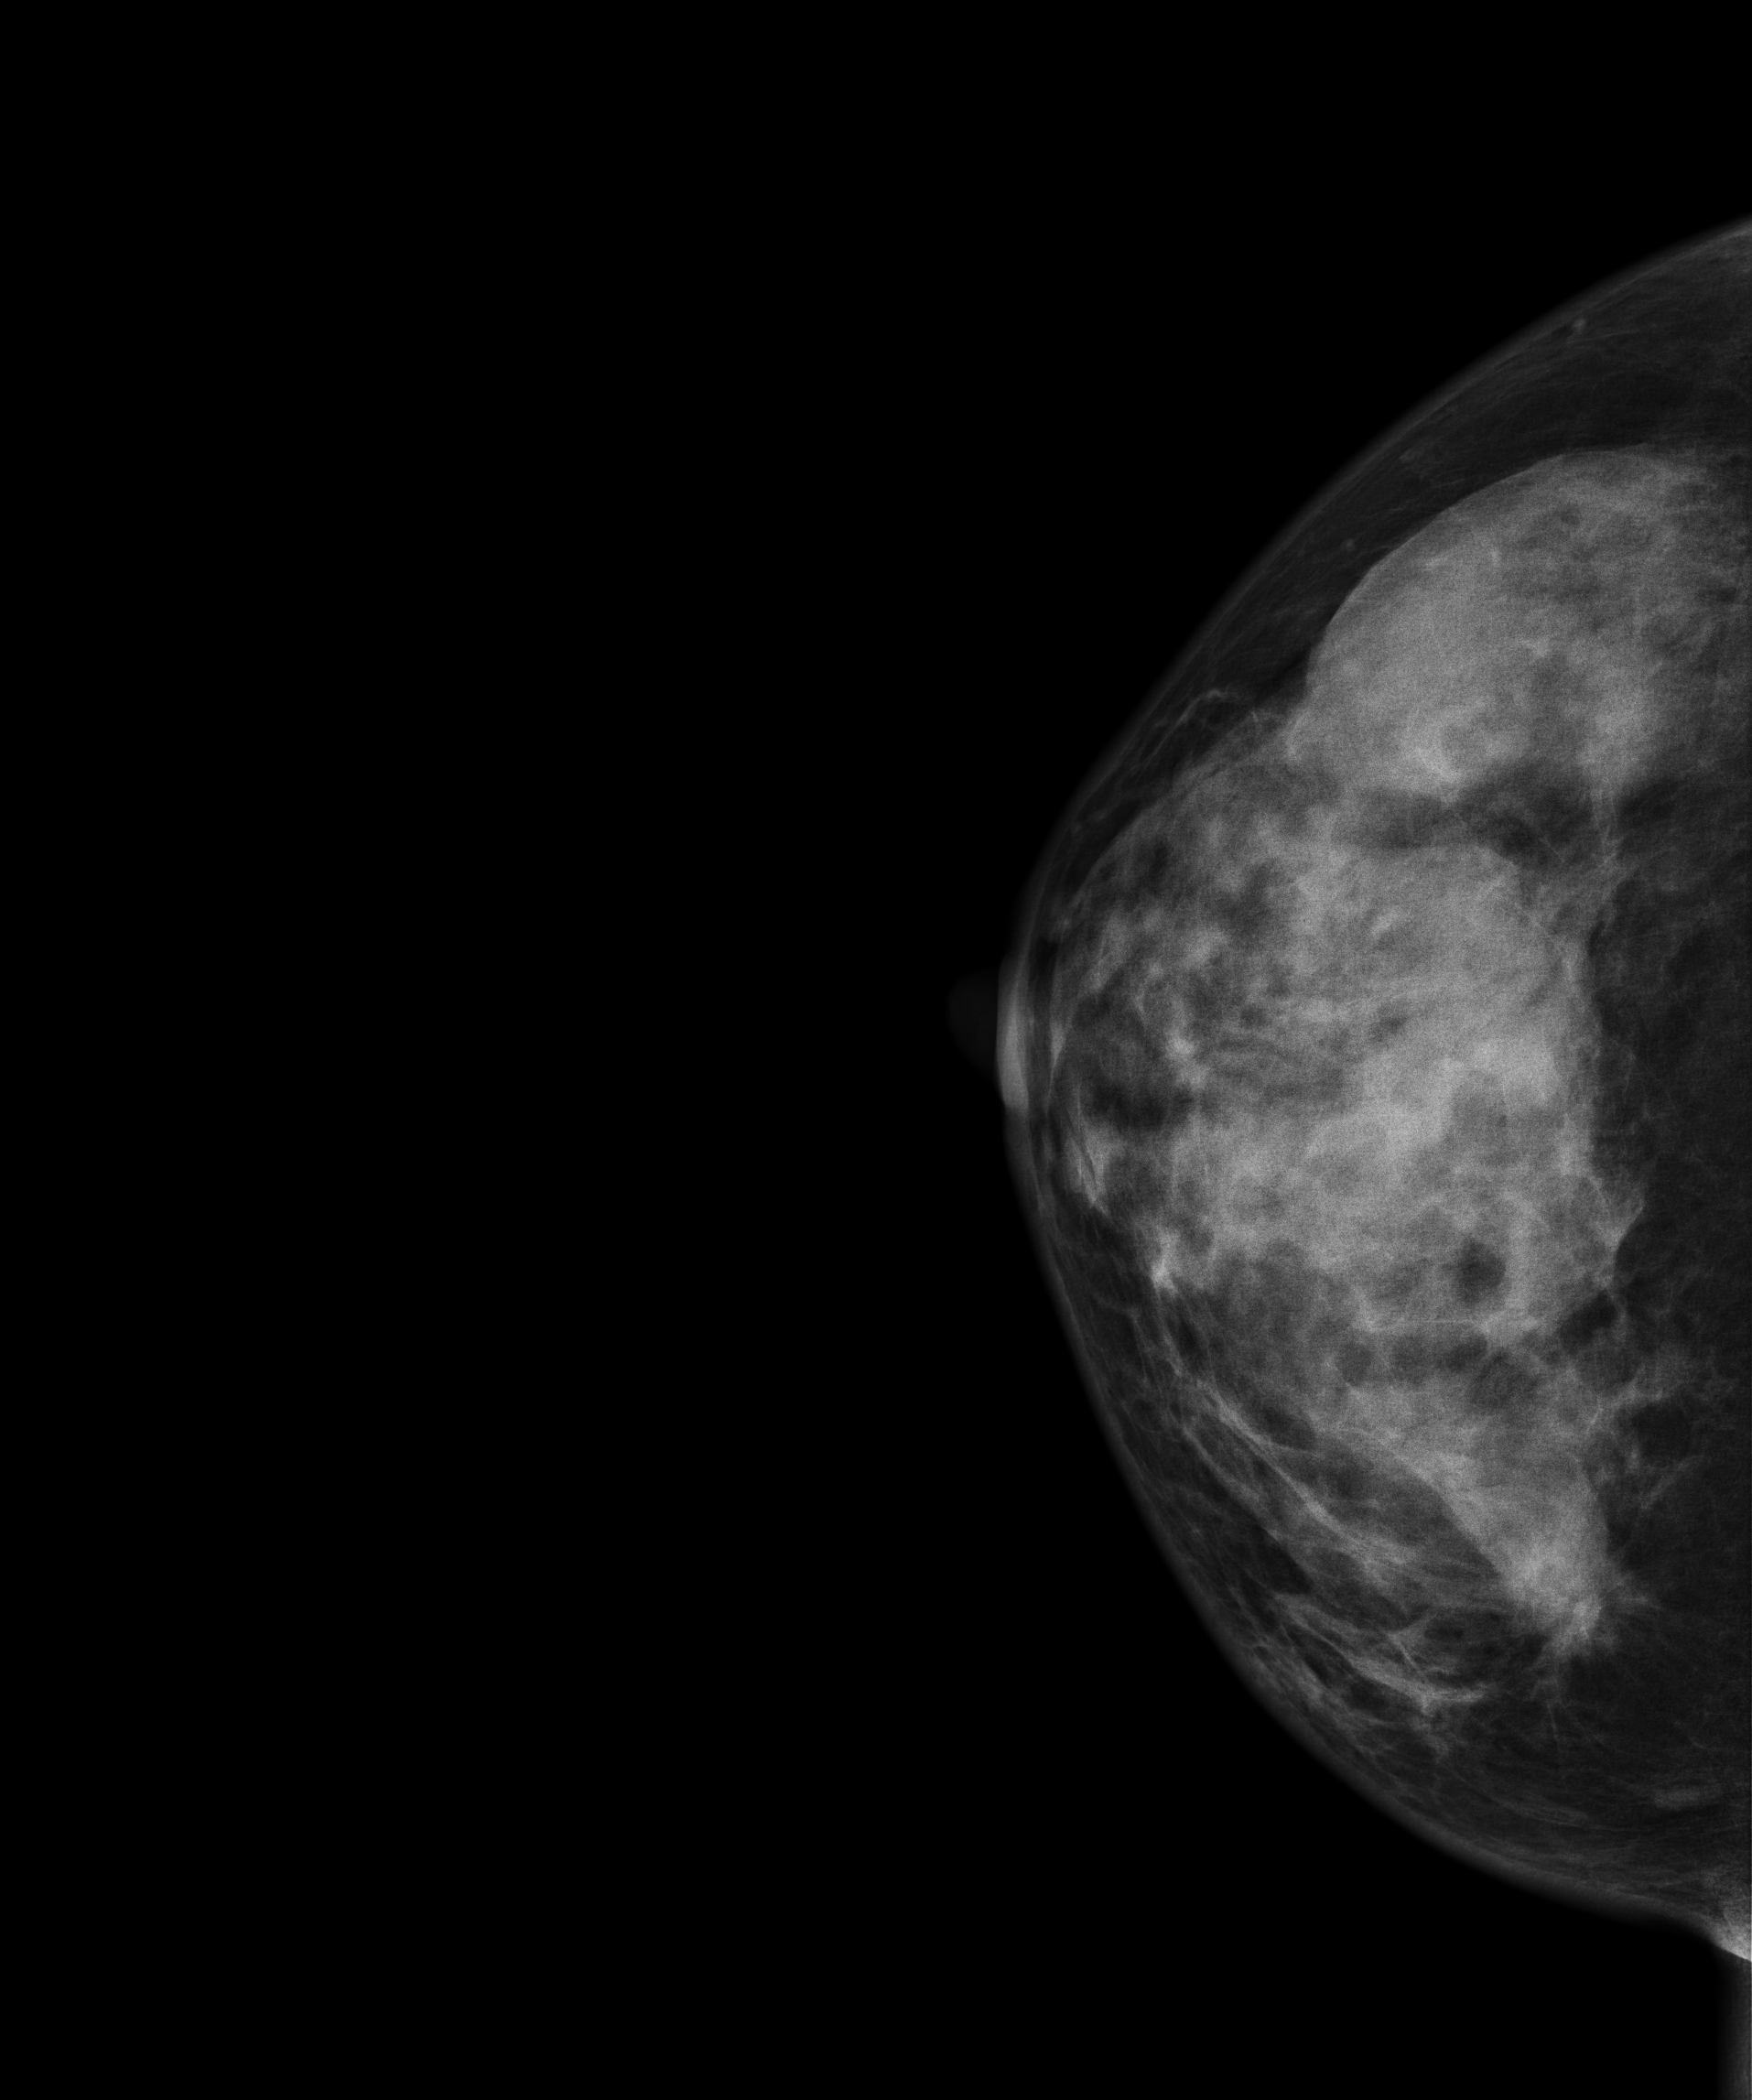
CC mammogram of the right breast. Patient age 46.
This breast has a mass, biopsy-proven malignant.